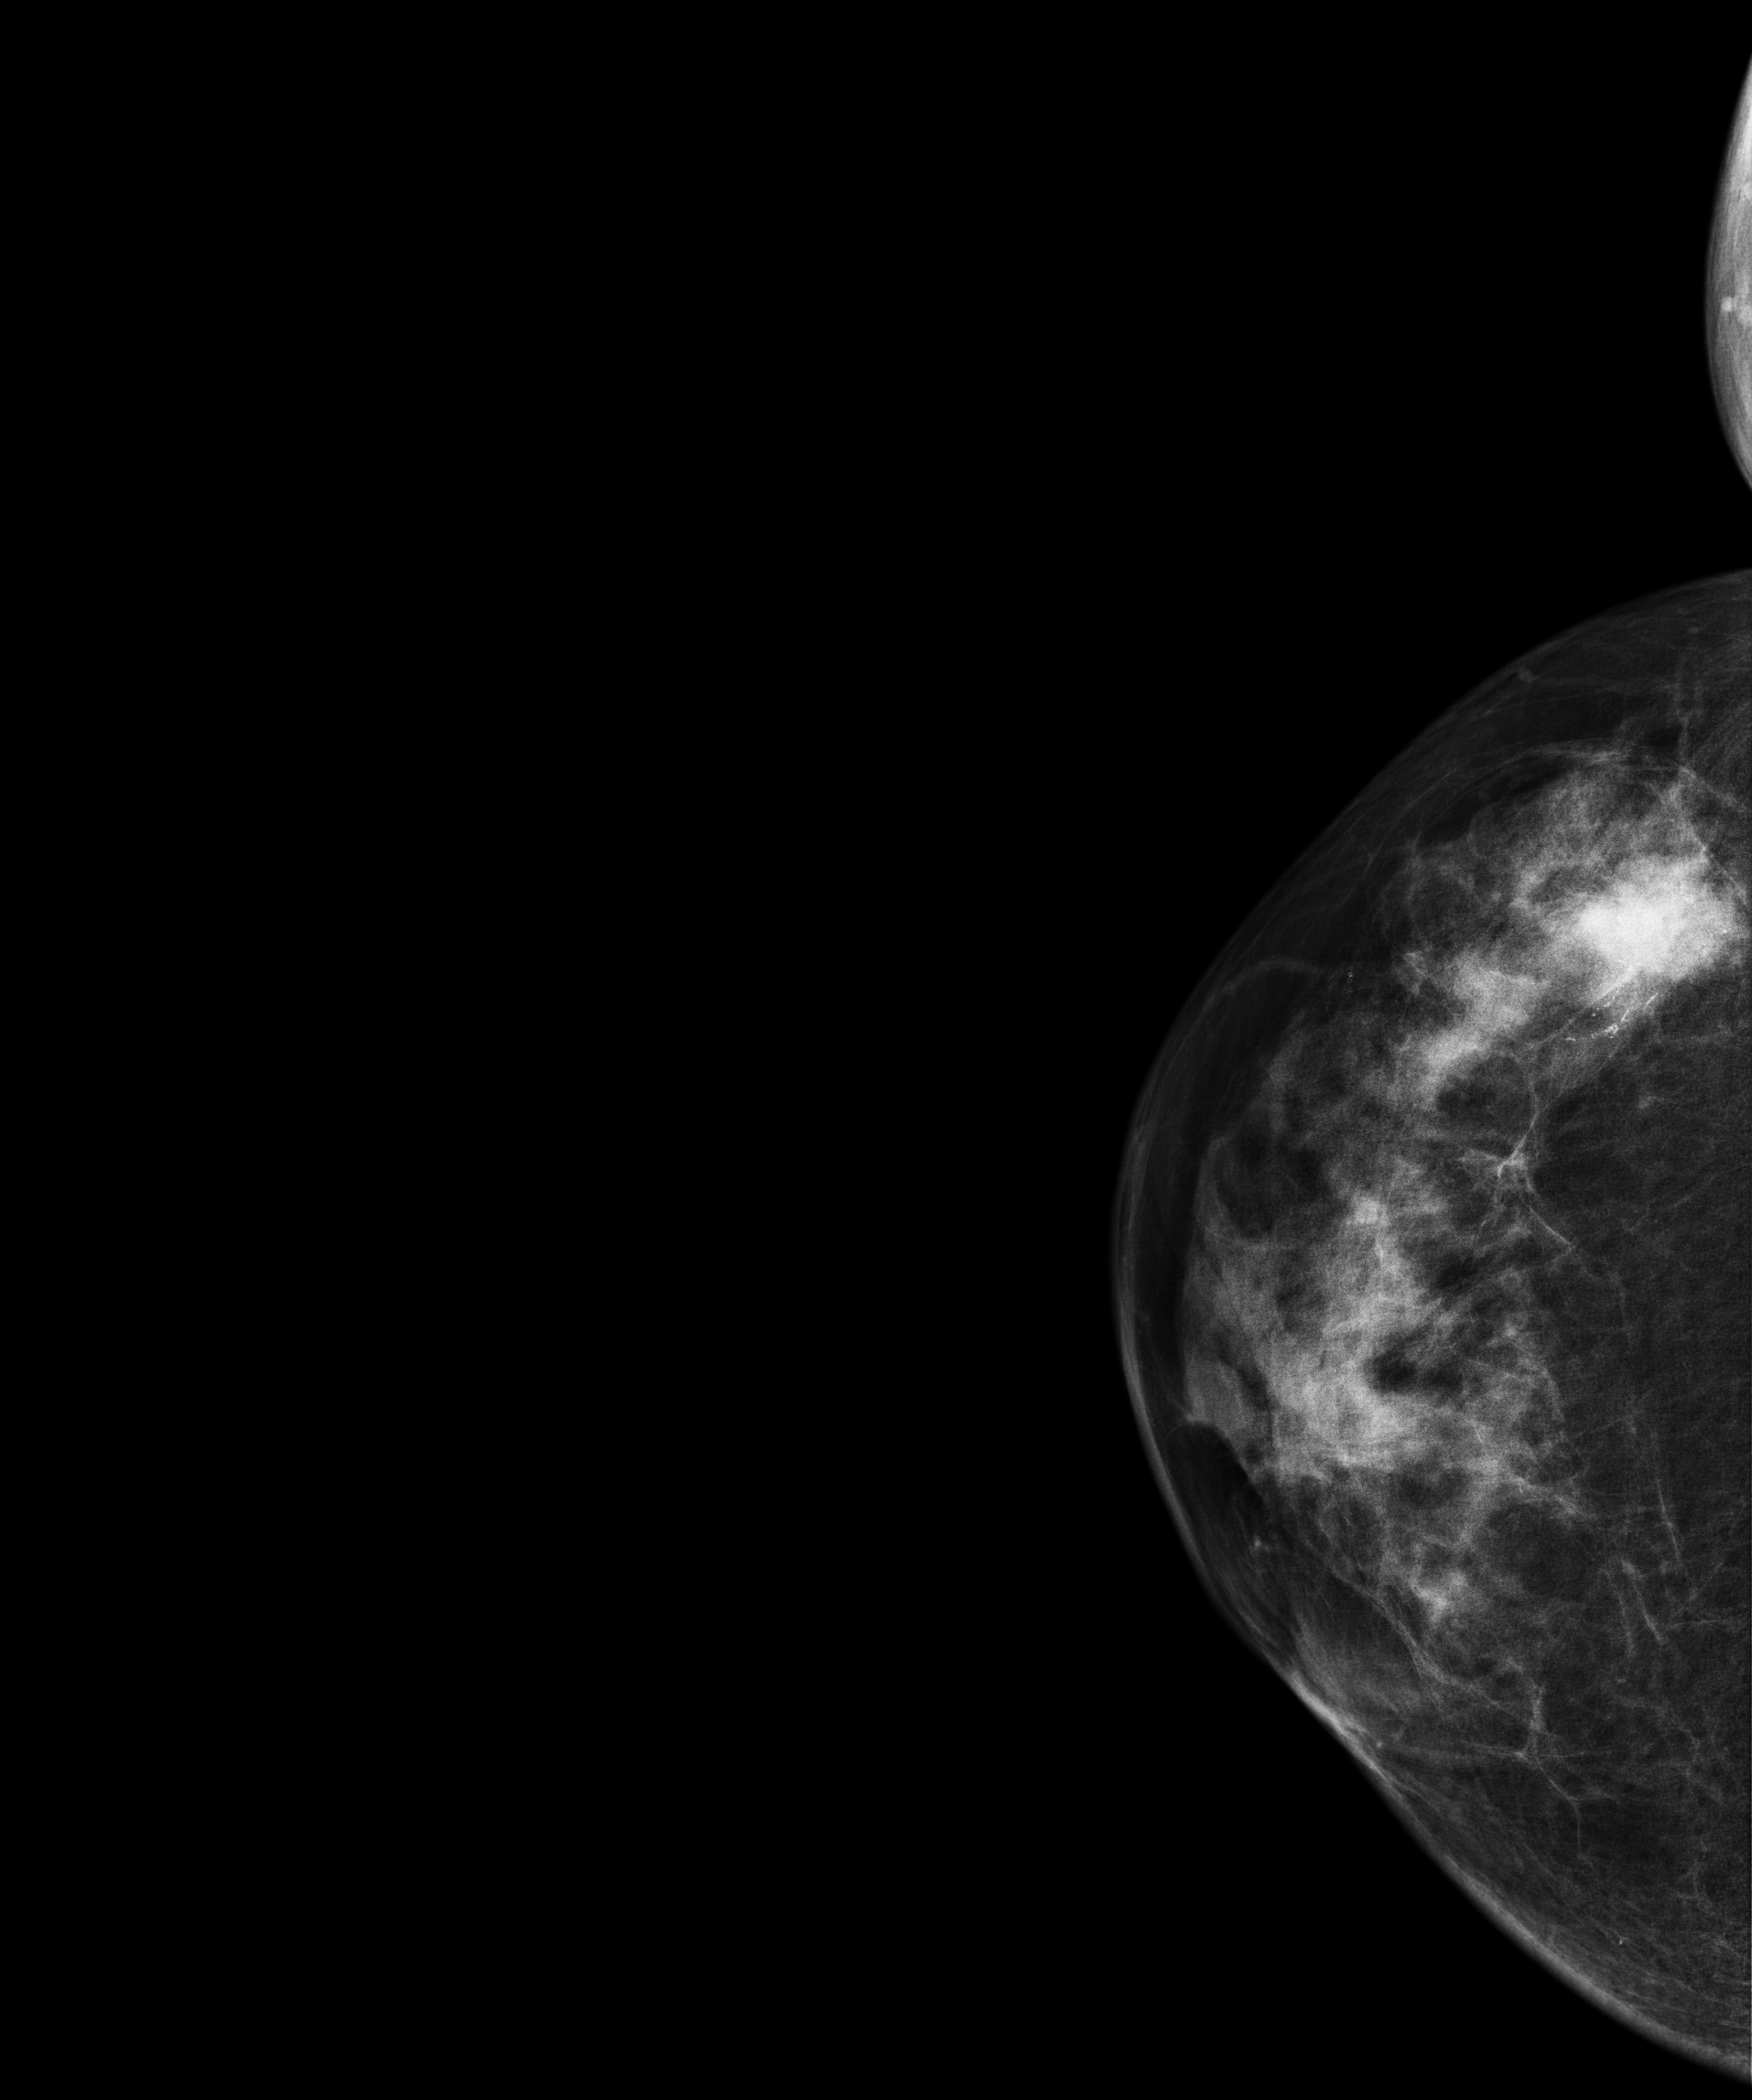
Right-breast mammogram, CC. 64-year-old patient.
This breast has a mass and calcifications, histologically confirmed malignant. Molecular subtype: luminal B.